Left-breast mammogram, medio-lateral oblique. Patient age 39.
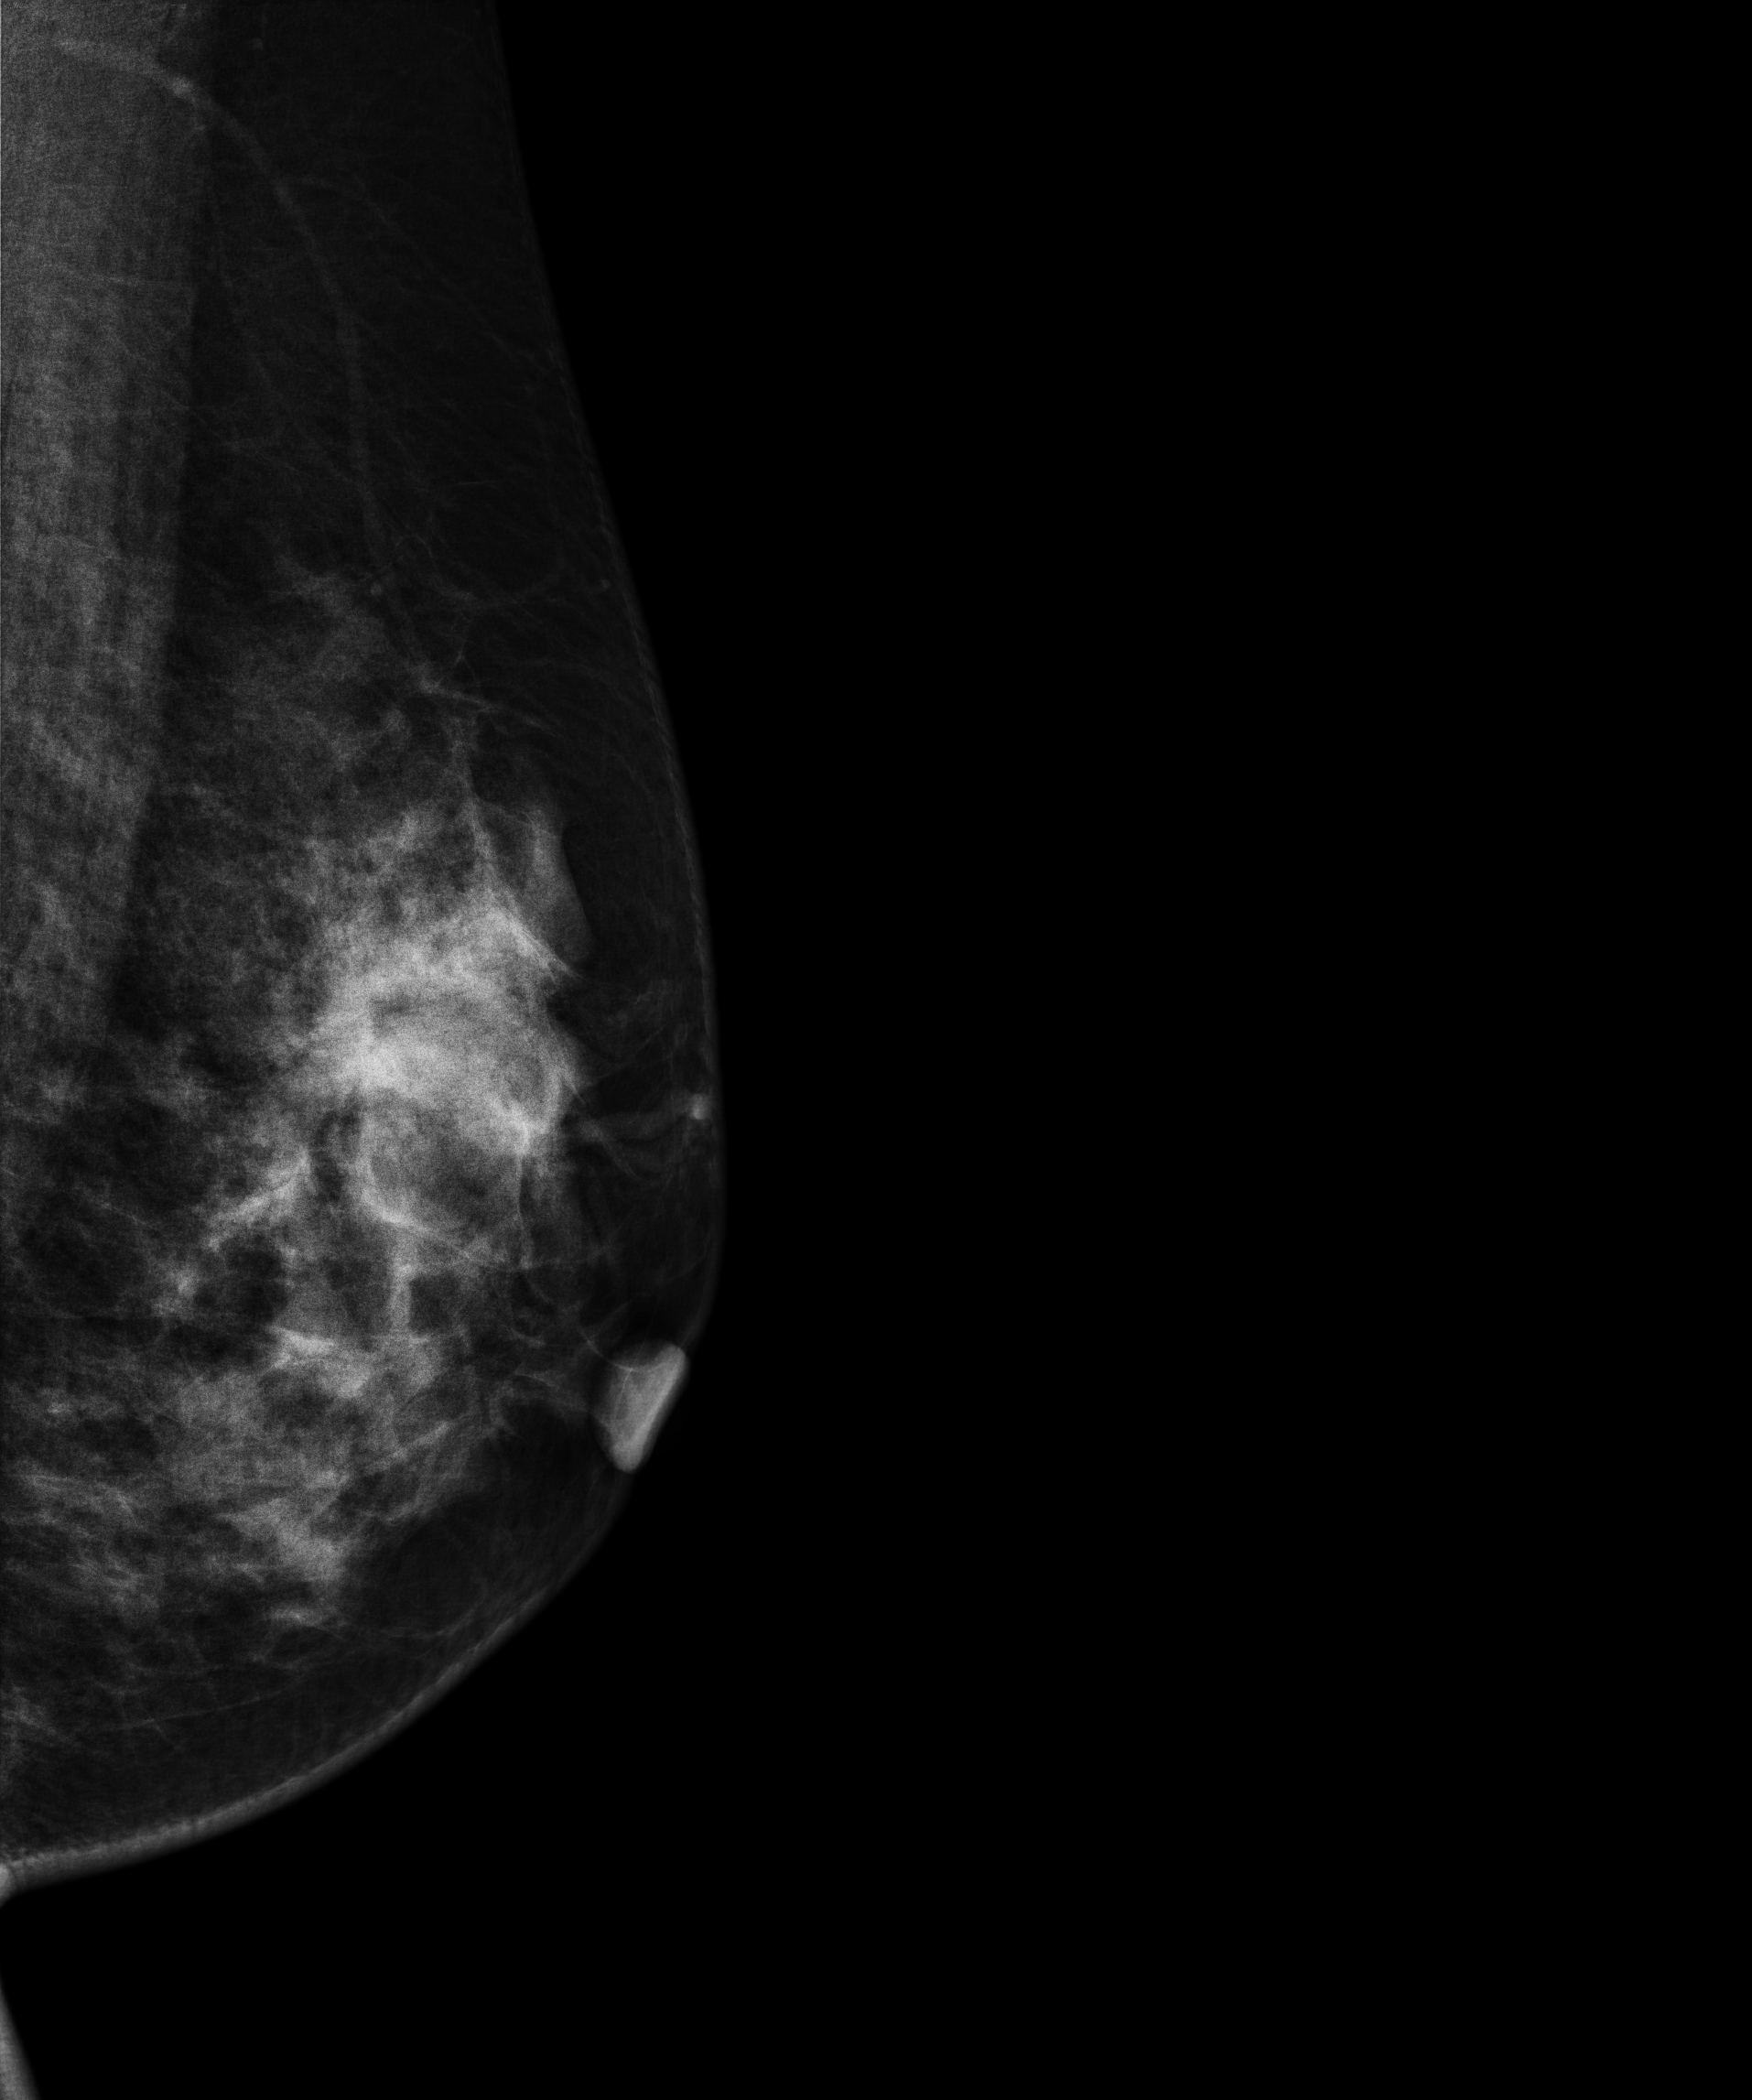
This breast has a mass, histologically confirmed malignant.